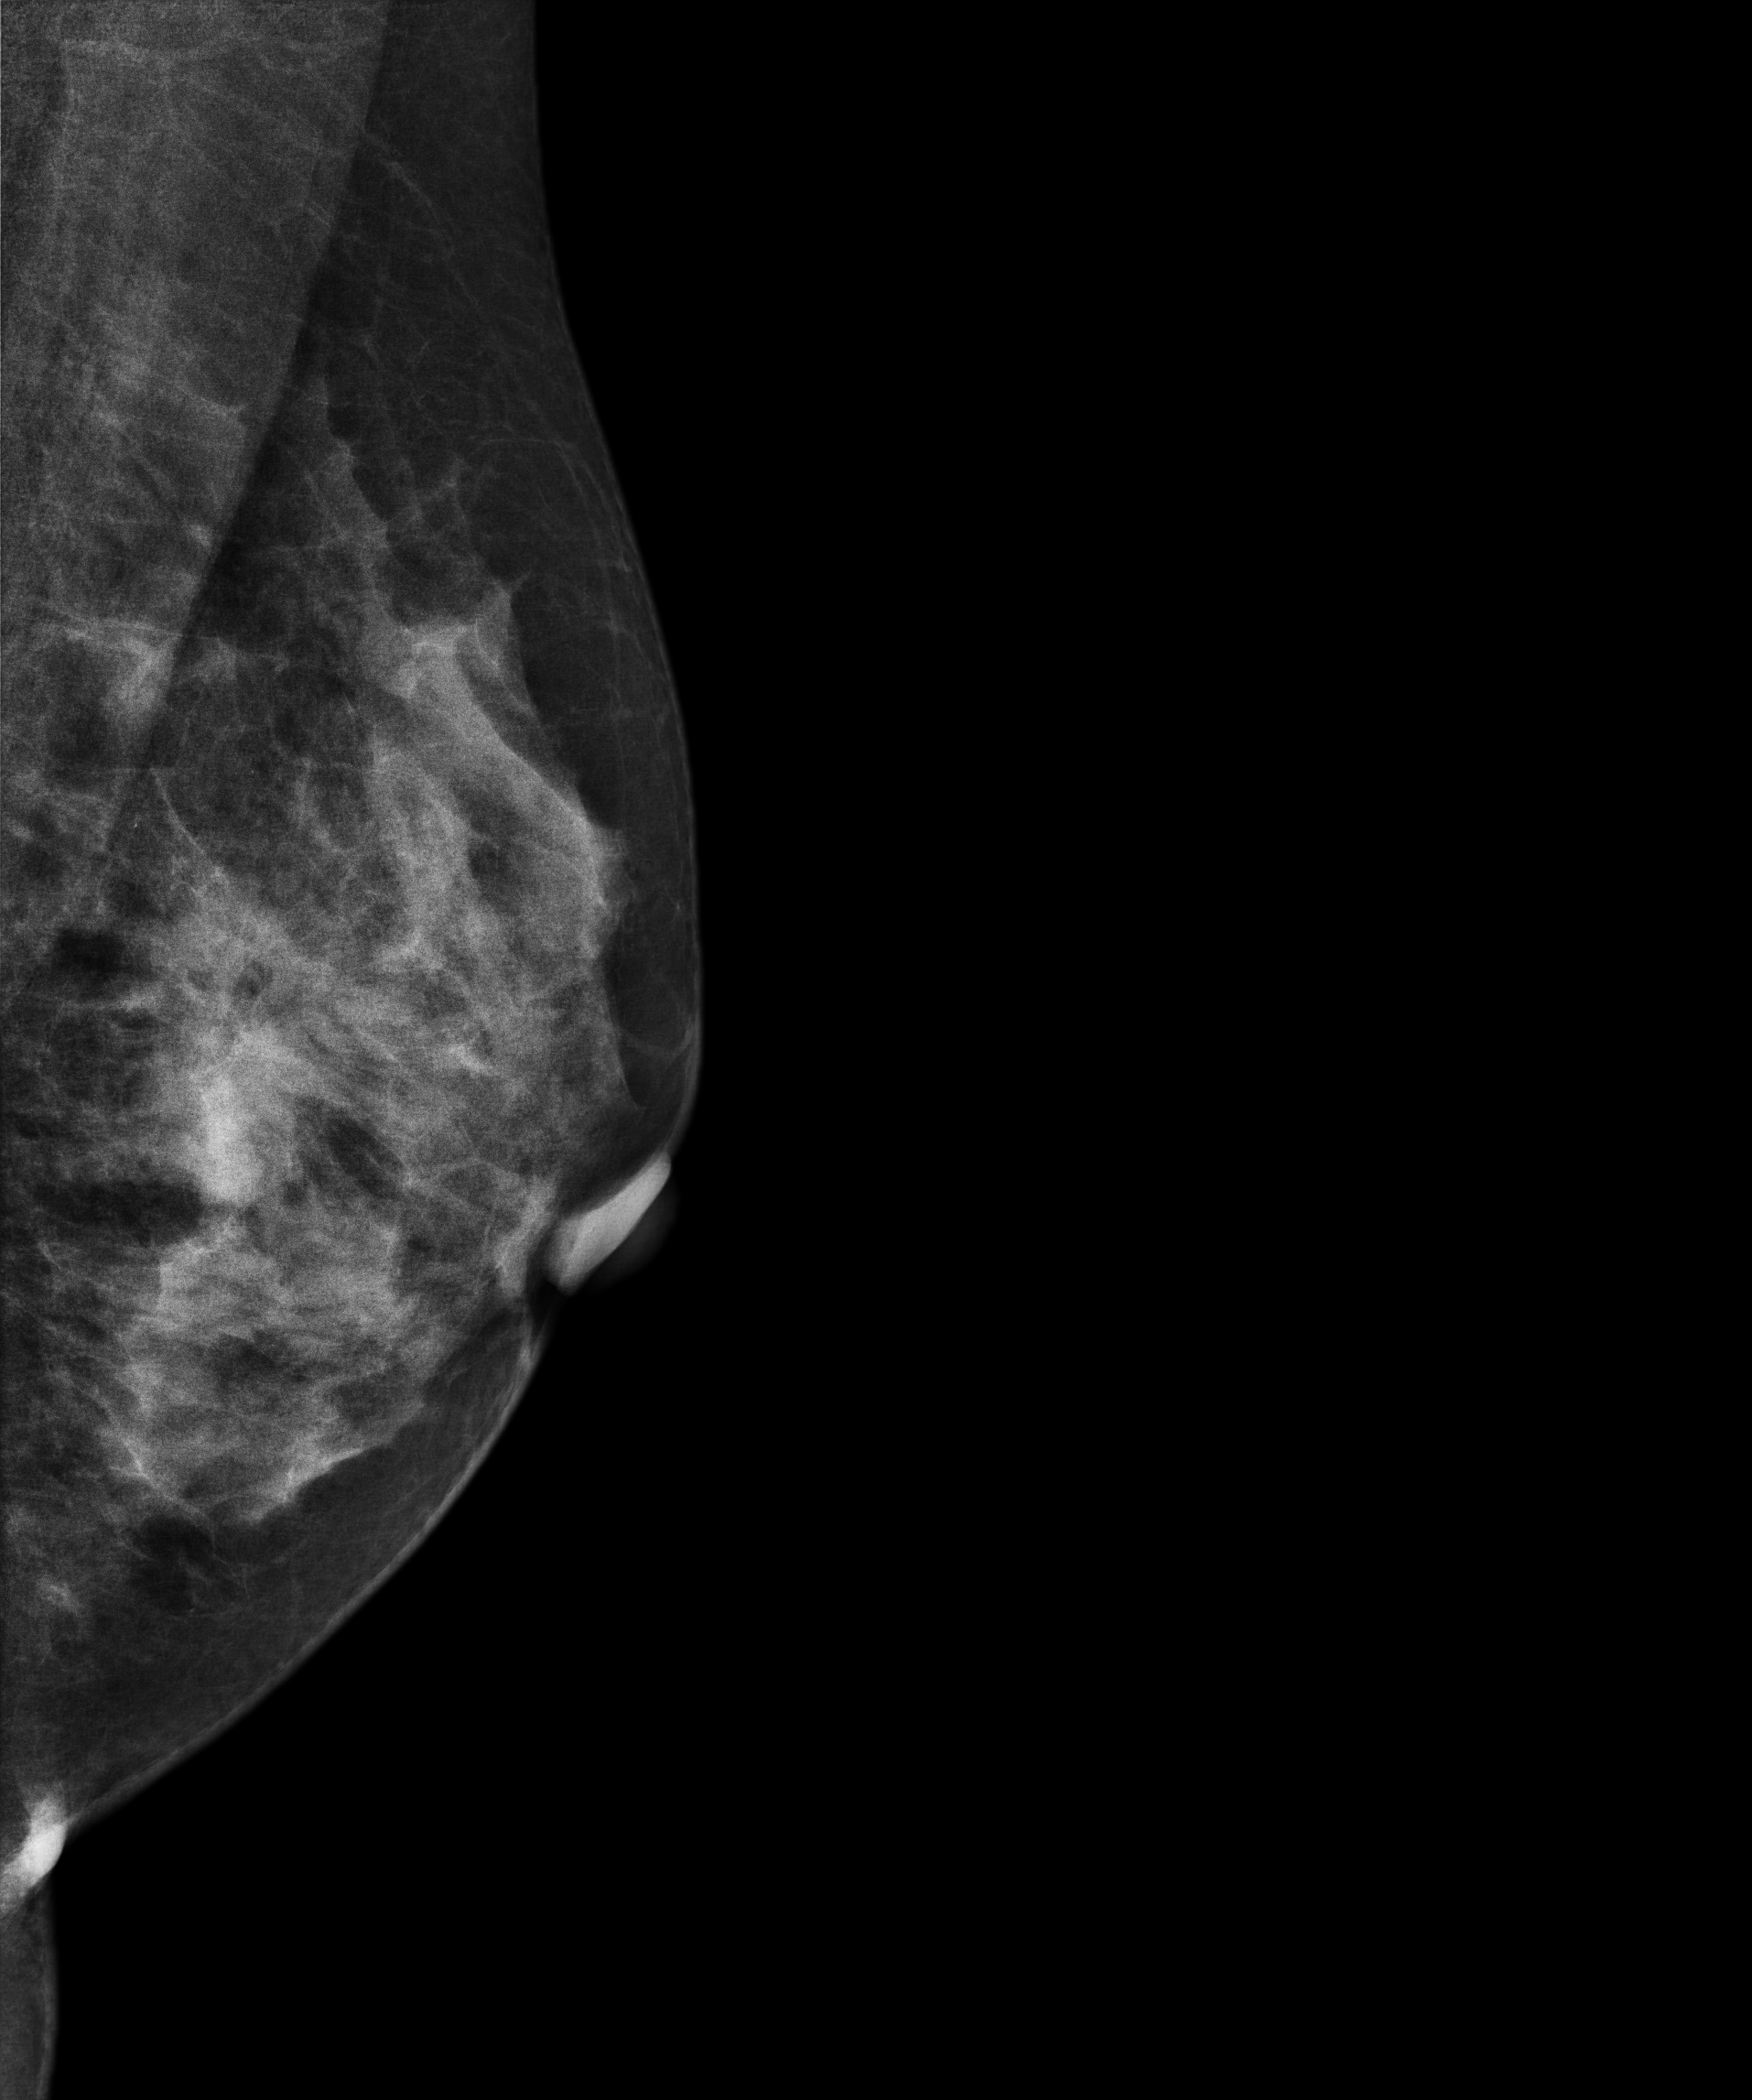
Digital mammography. Left breast, MLO projection. 47 y/o patient.
This breast has a mass, pathology-confirmed malignant.